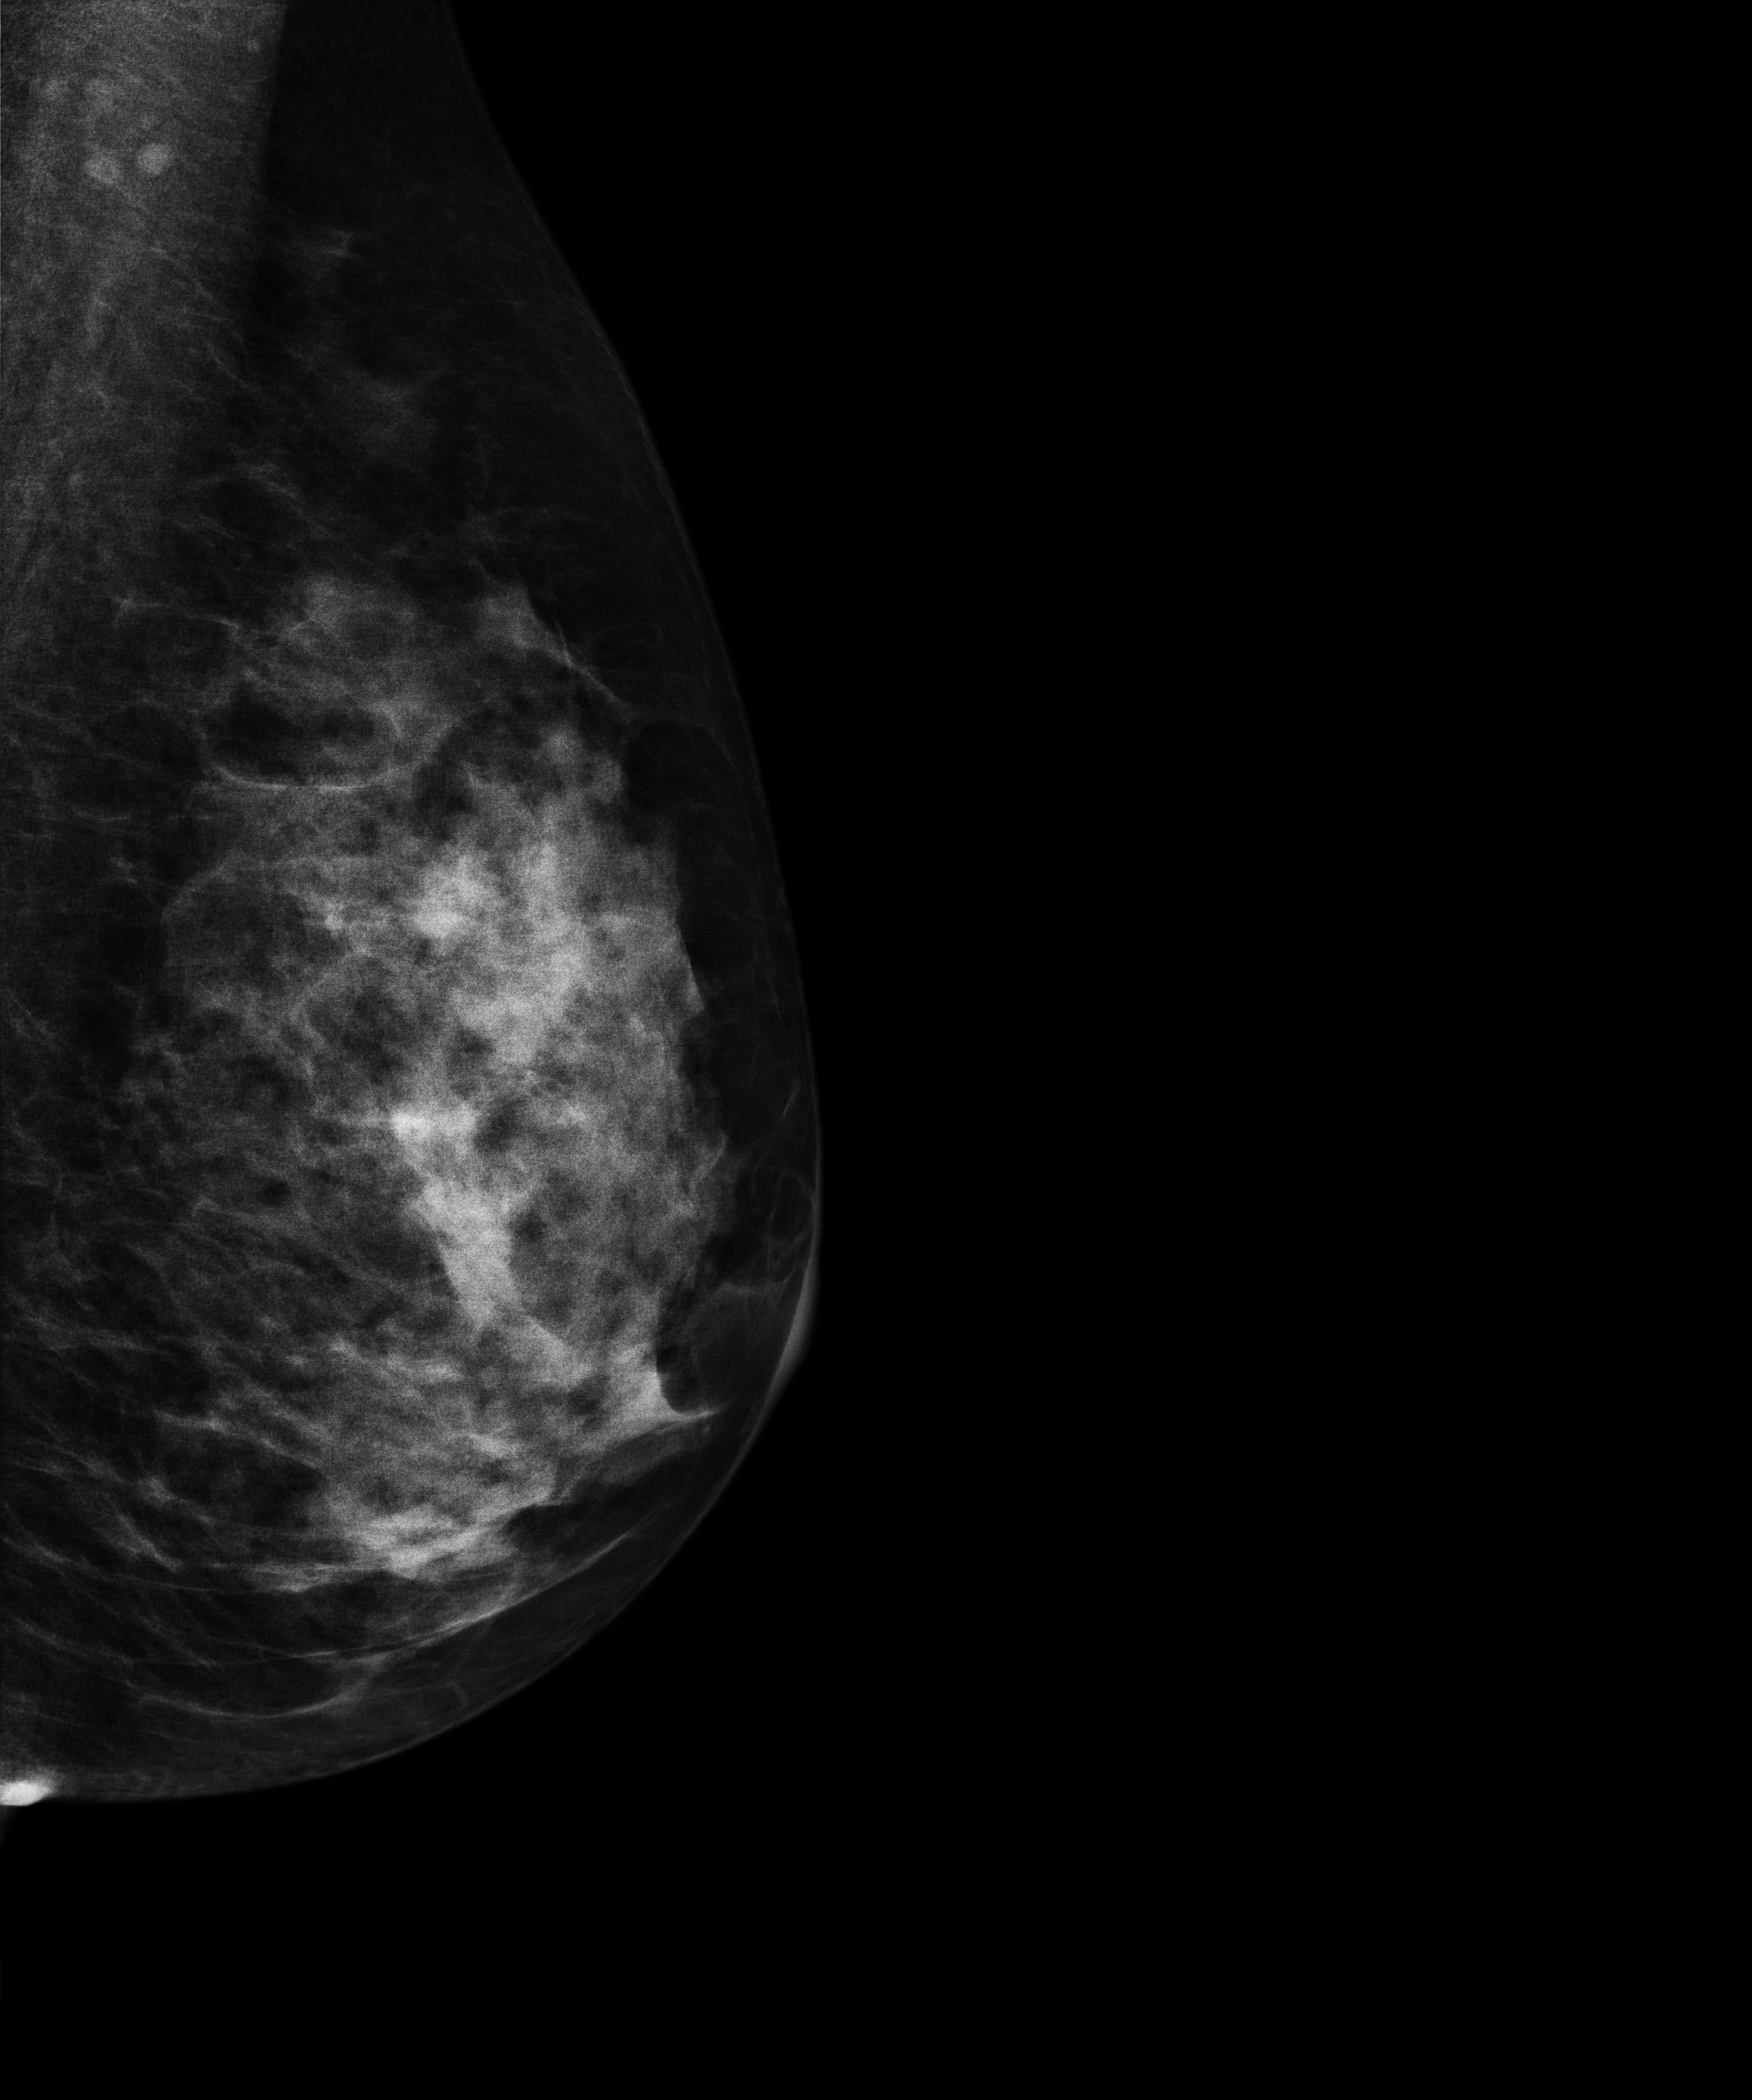
Digital mammography. Left breast, medio-lateral oblique projection. Patient age 56.
This breast has a mass, histologically confirmed malignant. Molecular subtype: luminal B.